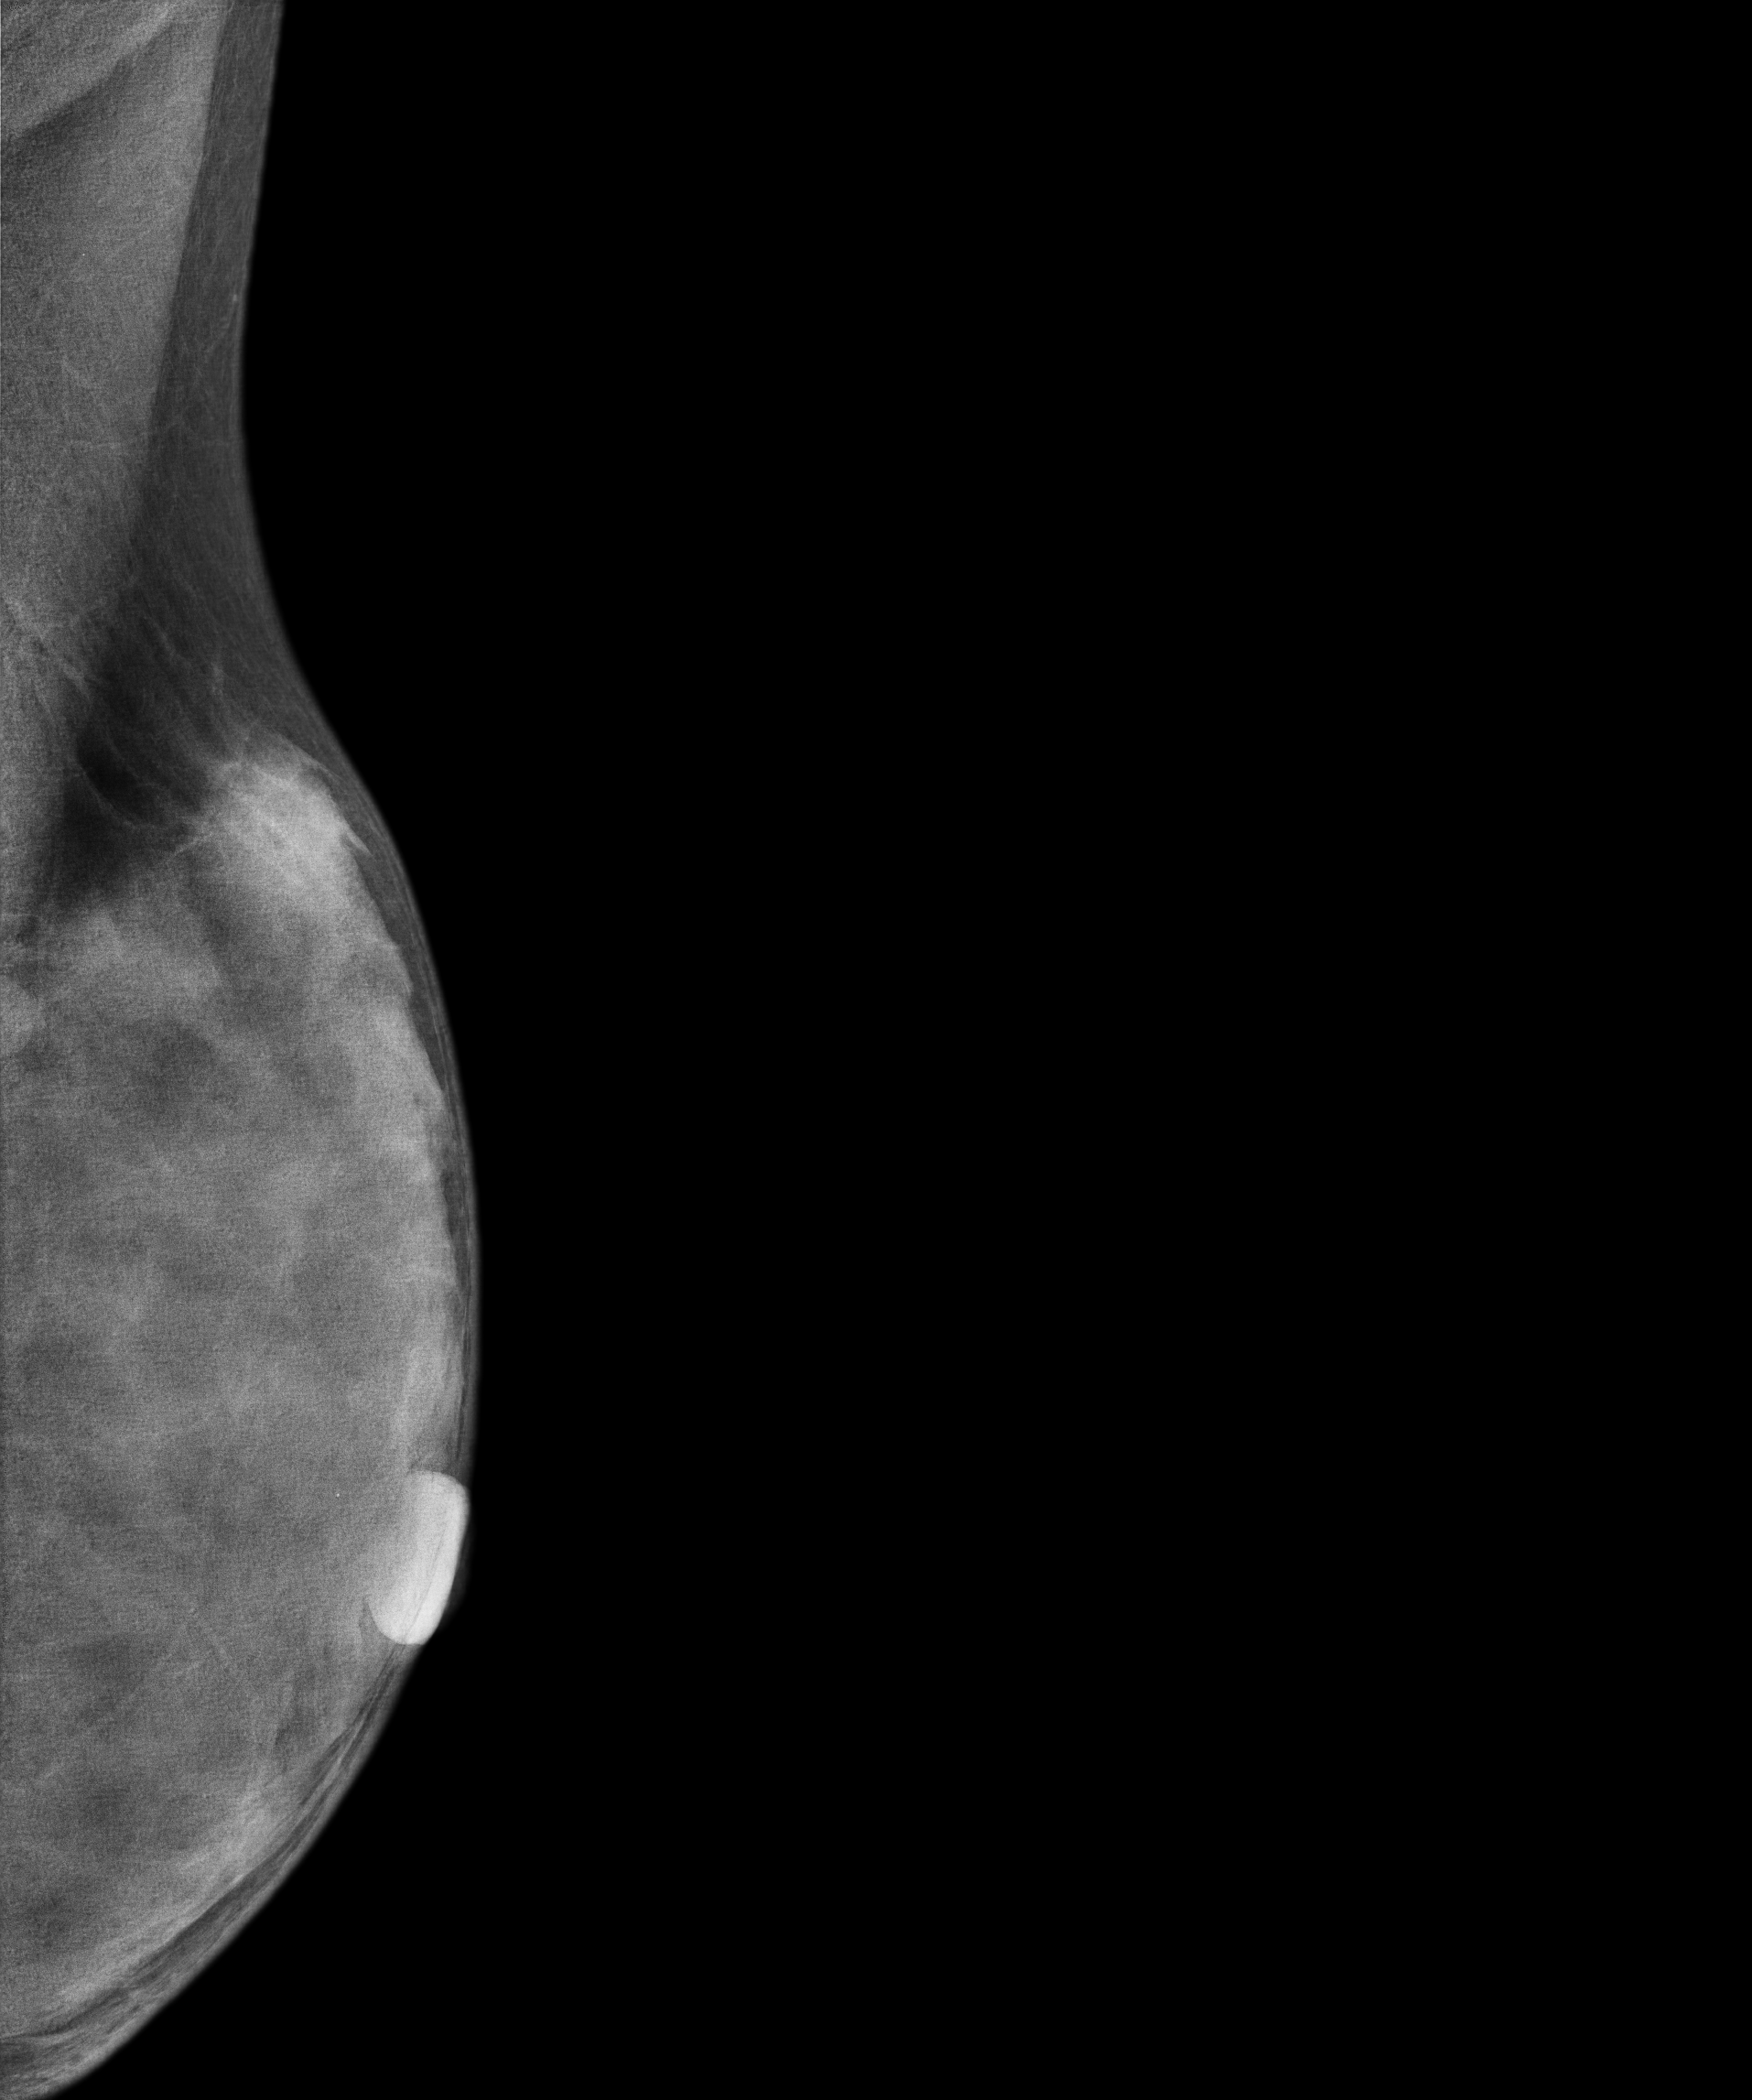
Left-breast mammogram, medio-lateral oblique. Patient age 35.
Contralateral breast — no documented abnormality on this side.